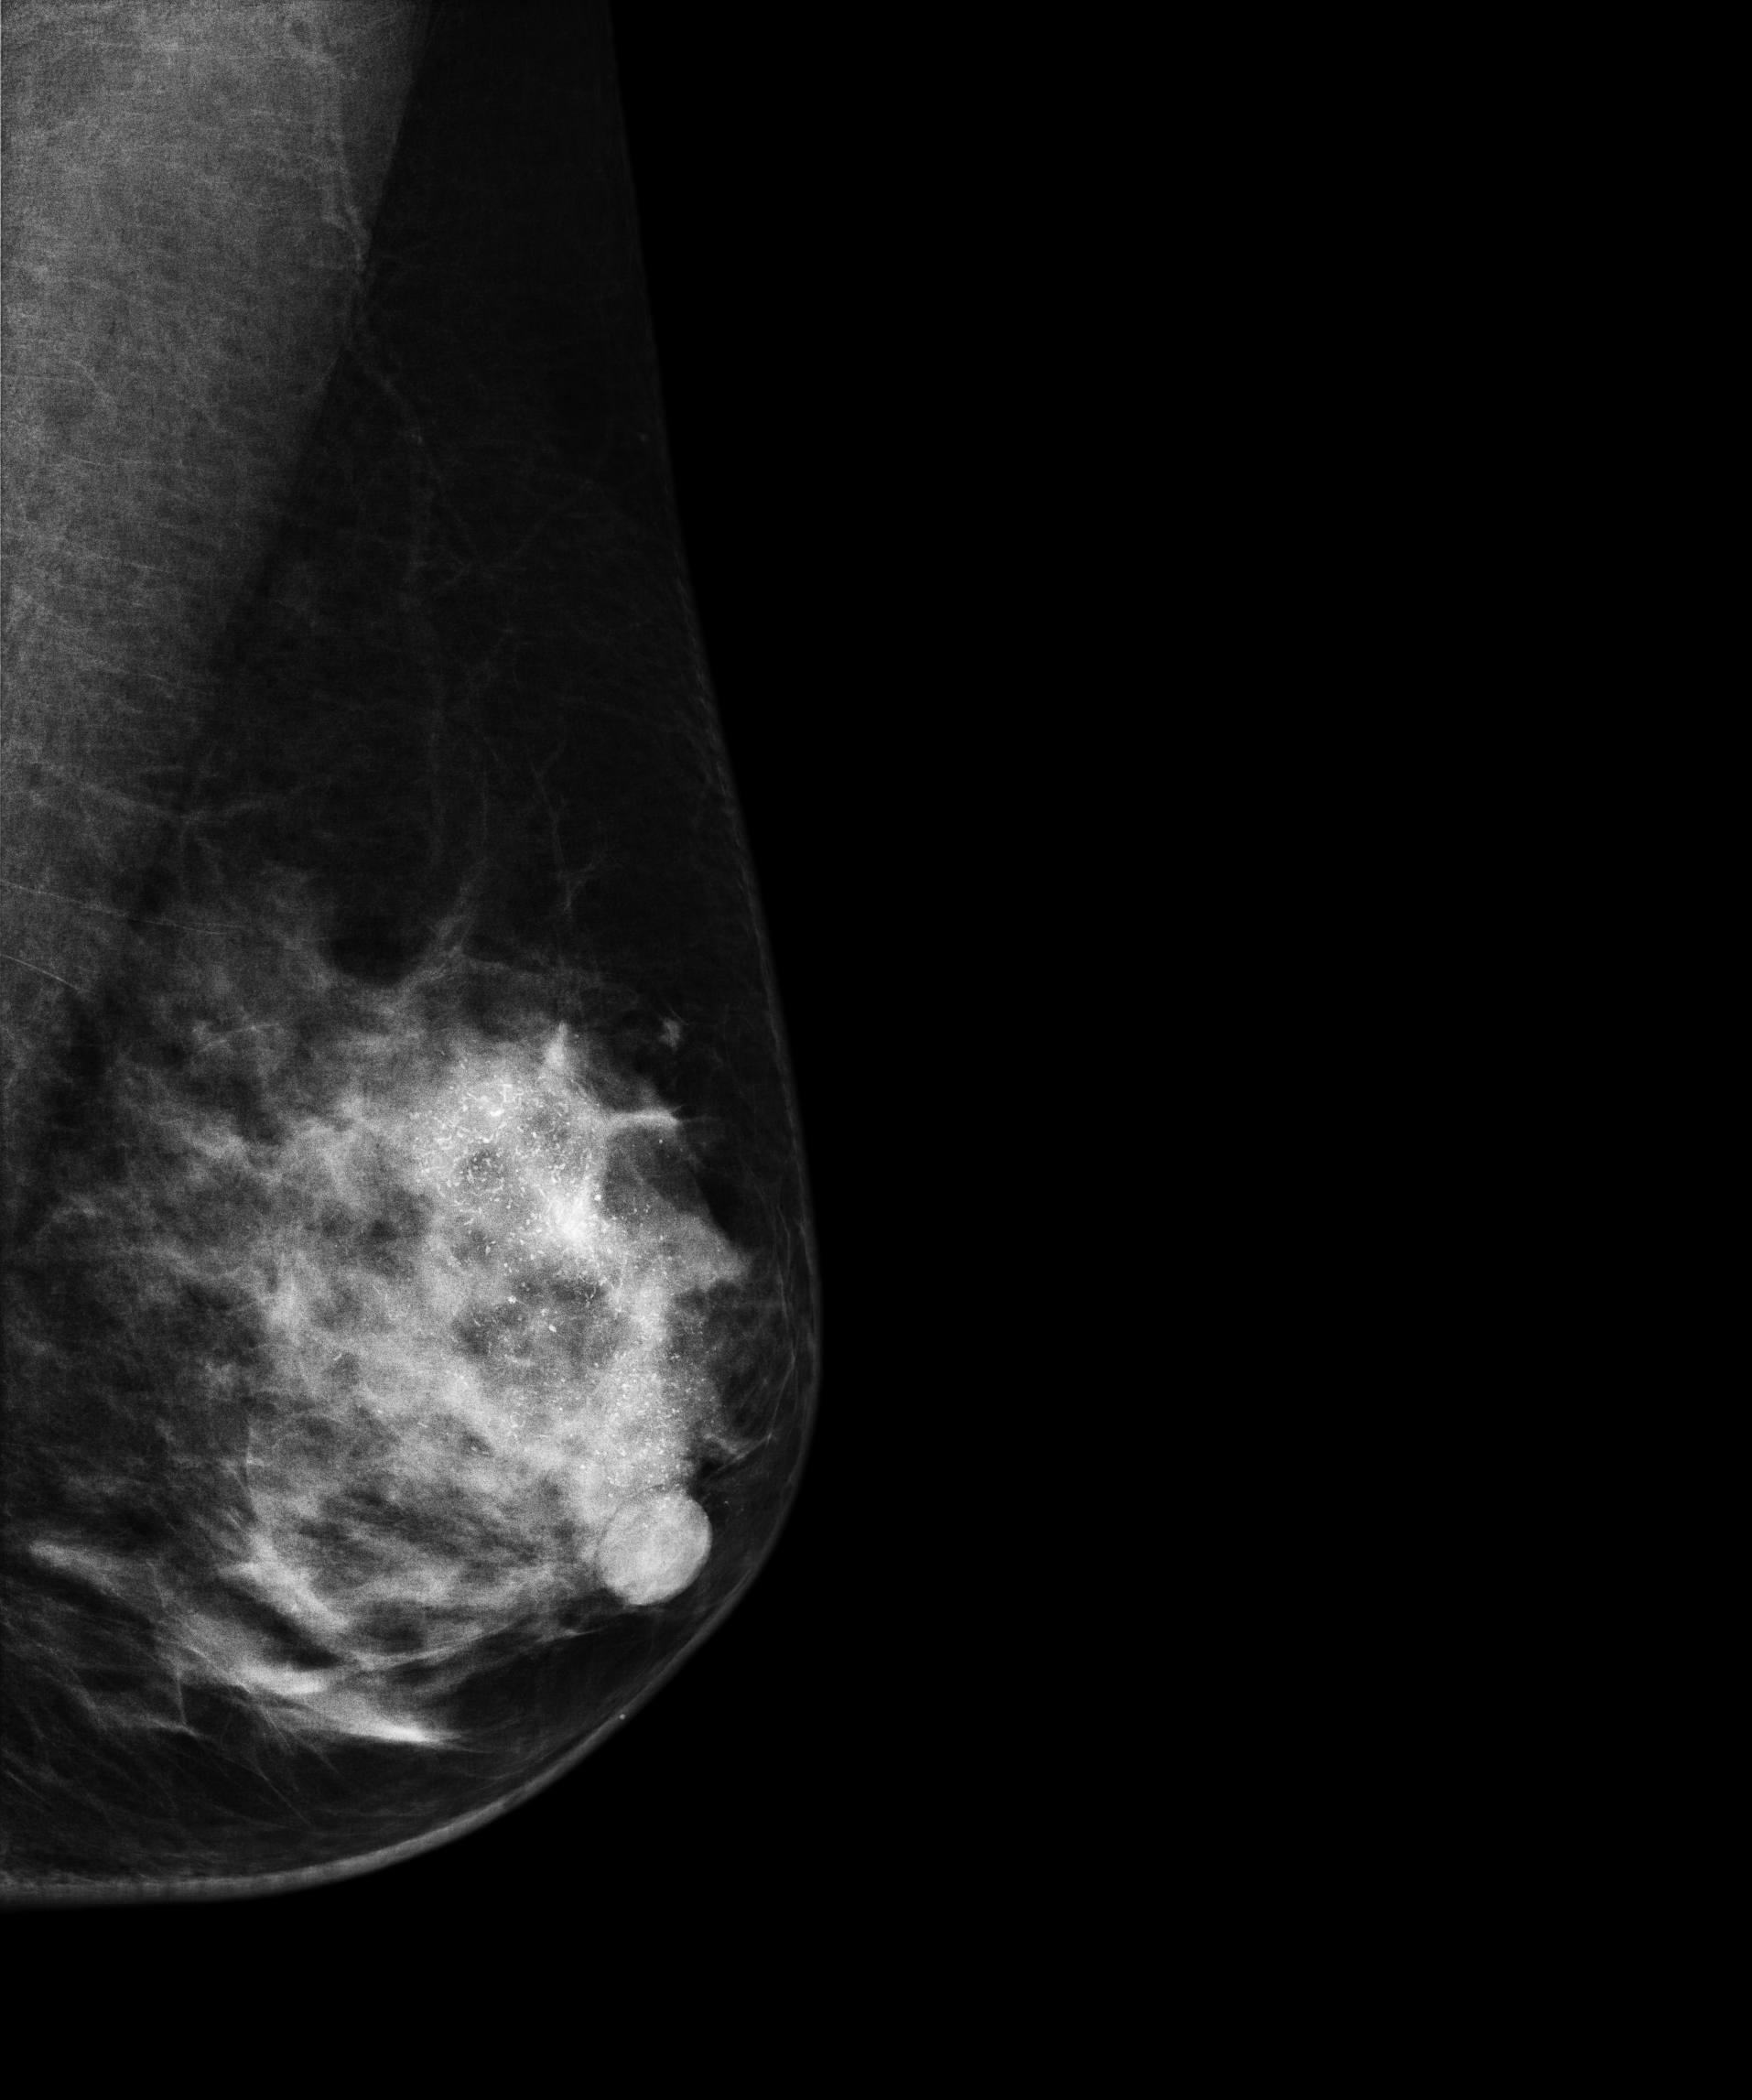
MLO mammogram of the left breast. 64-year-old patient.
This breast has calcifications, biopsy-confirmed malignant.